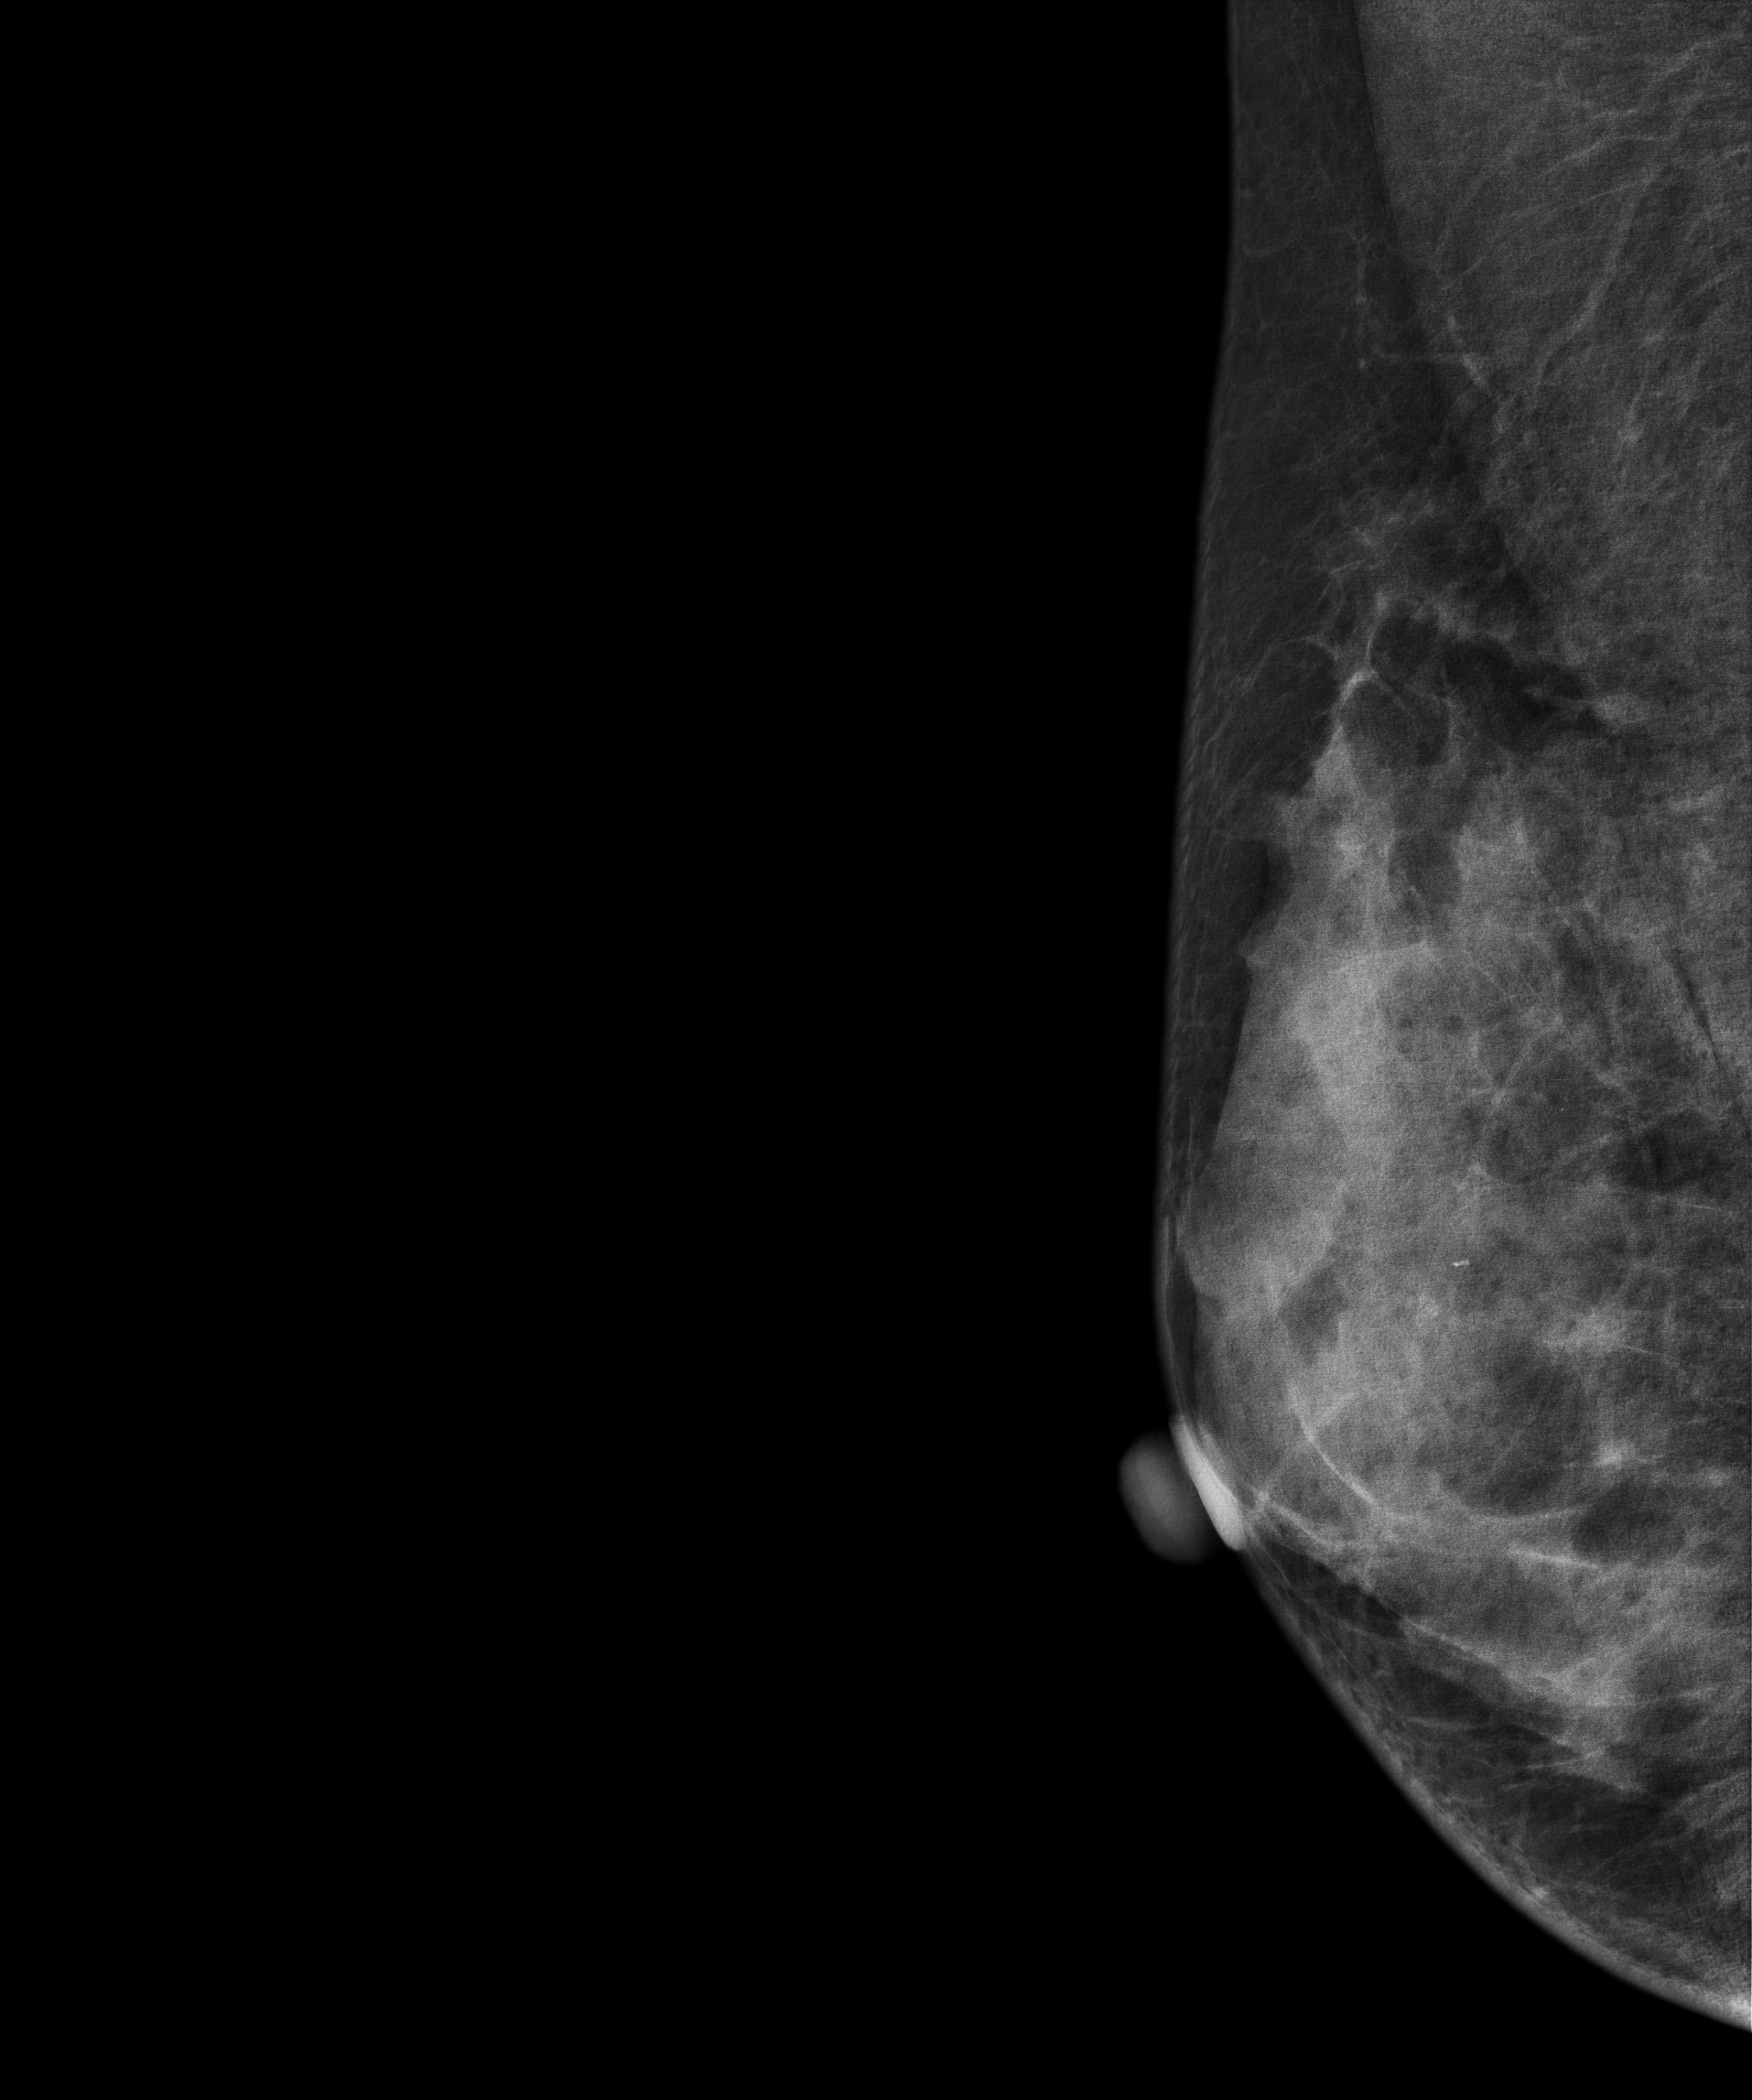
Mammogram — right MLO. Patient age 45.
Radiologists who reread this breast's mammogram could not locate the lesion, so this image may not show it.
This breast has a mass and calcifications, histologically confirmed benign.